MLO mammogram of the right breast. 39-year-old patient.
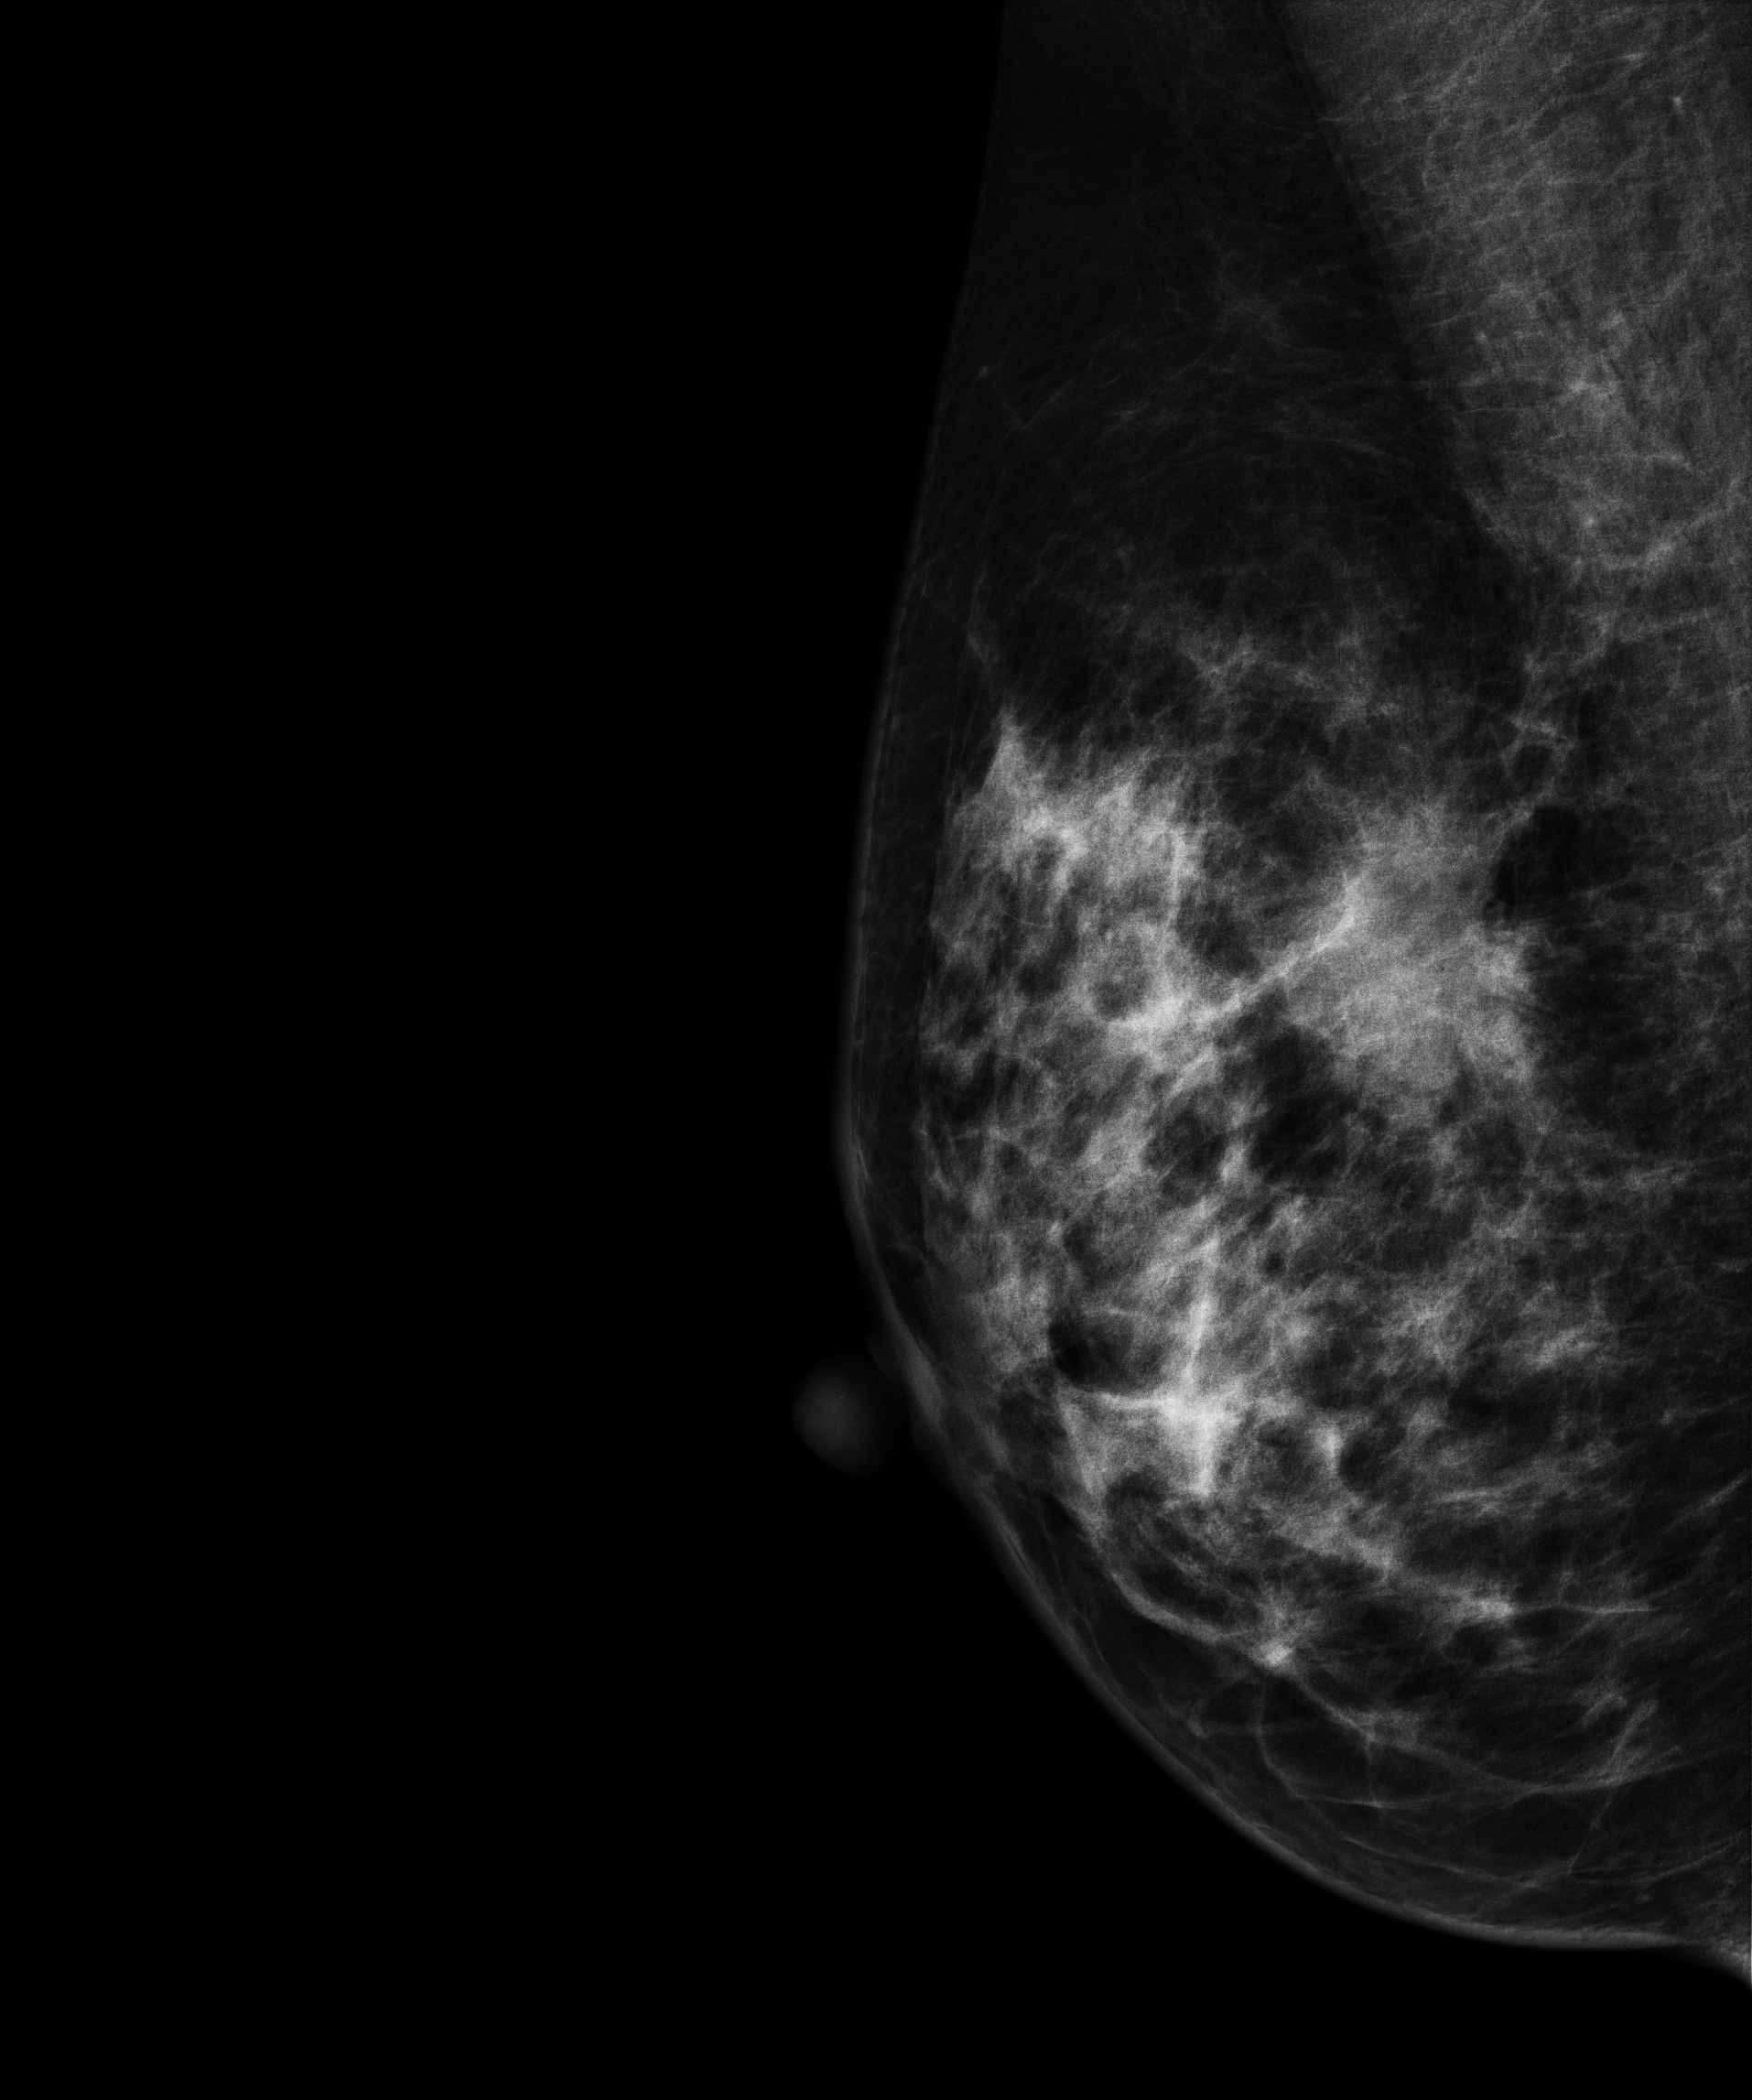
This breast has a mass, histologically confirmed malignant.